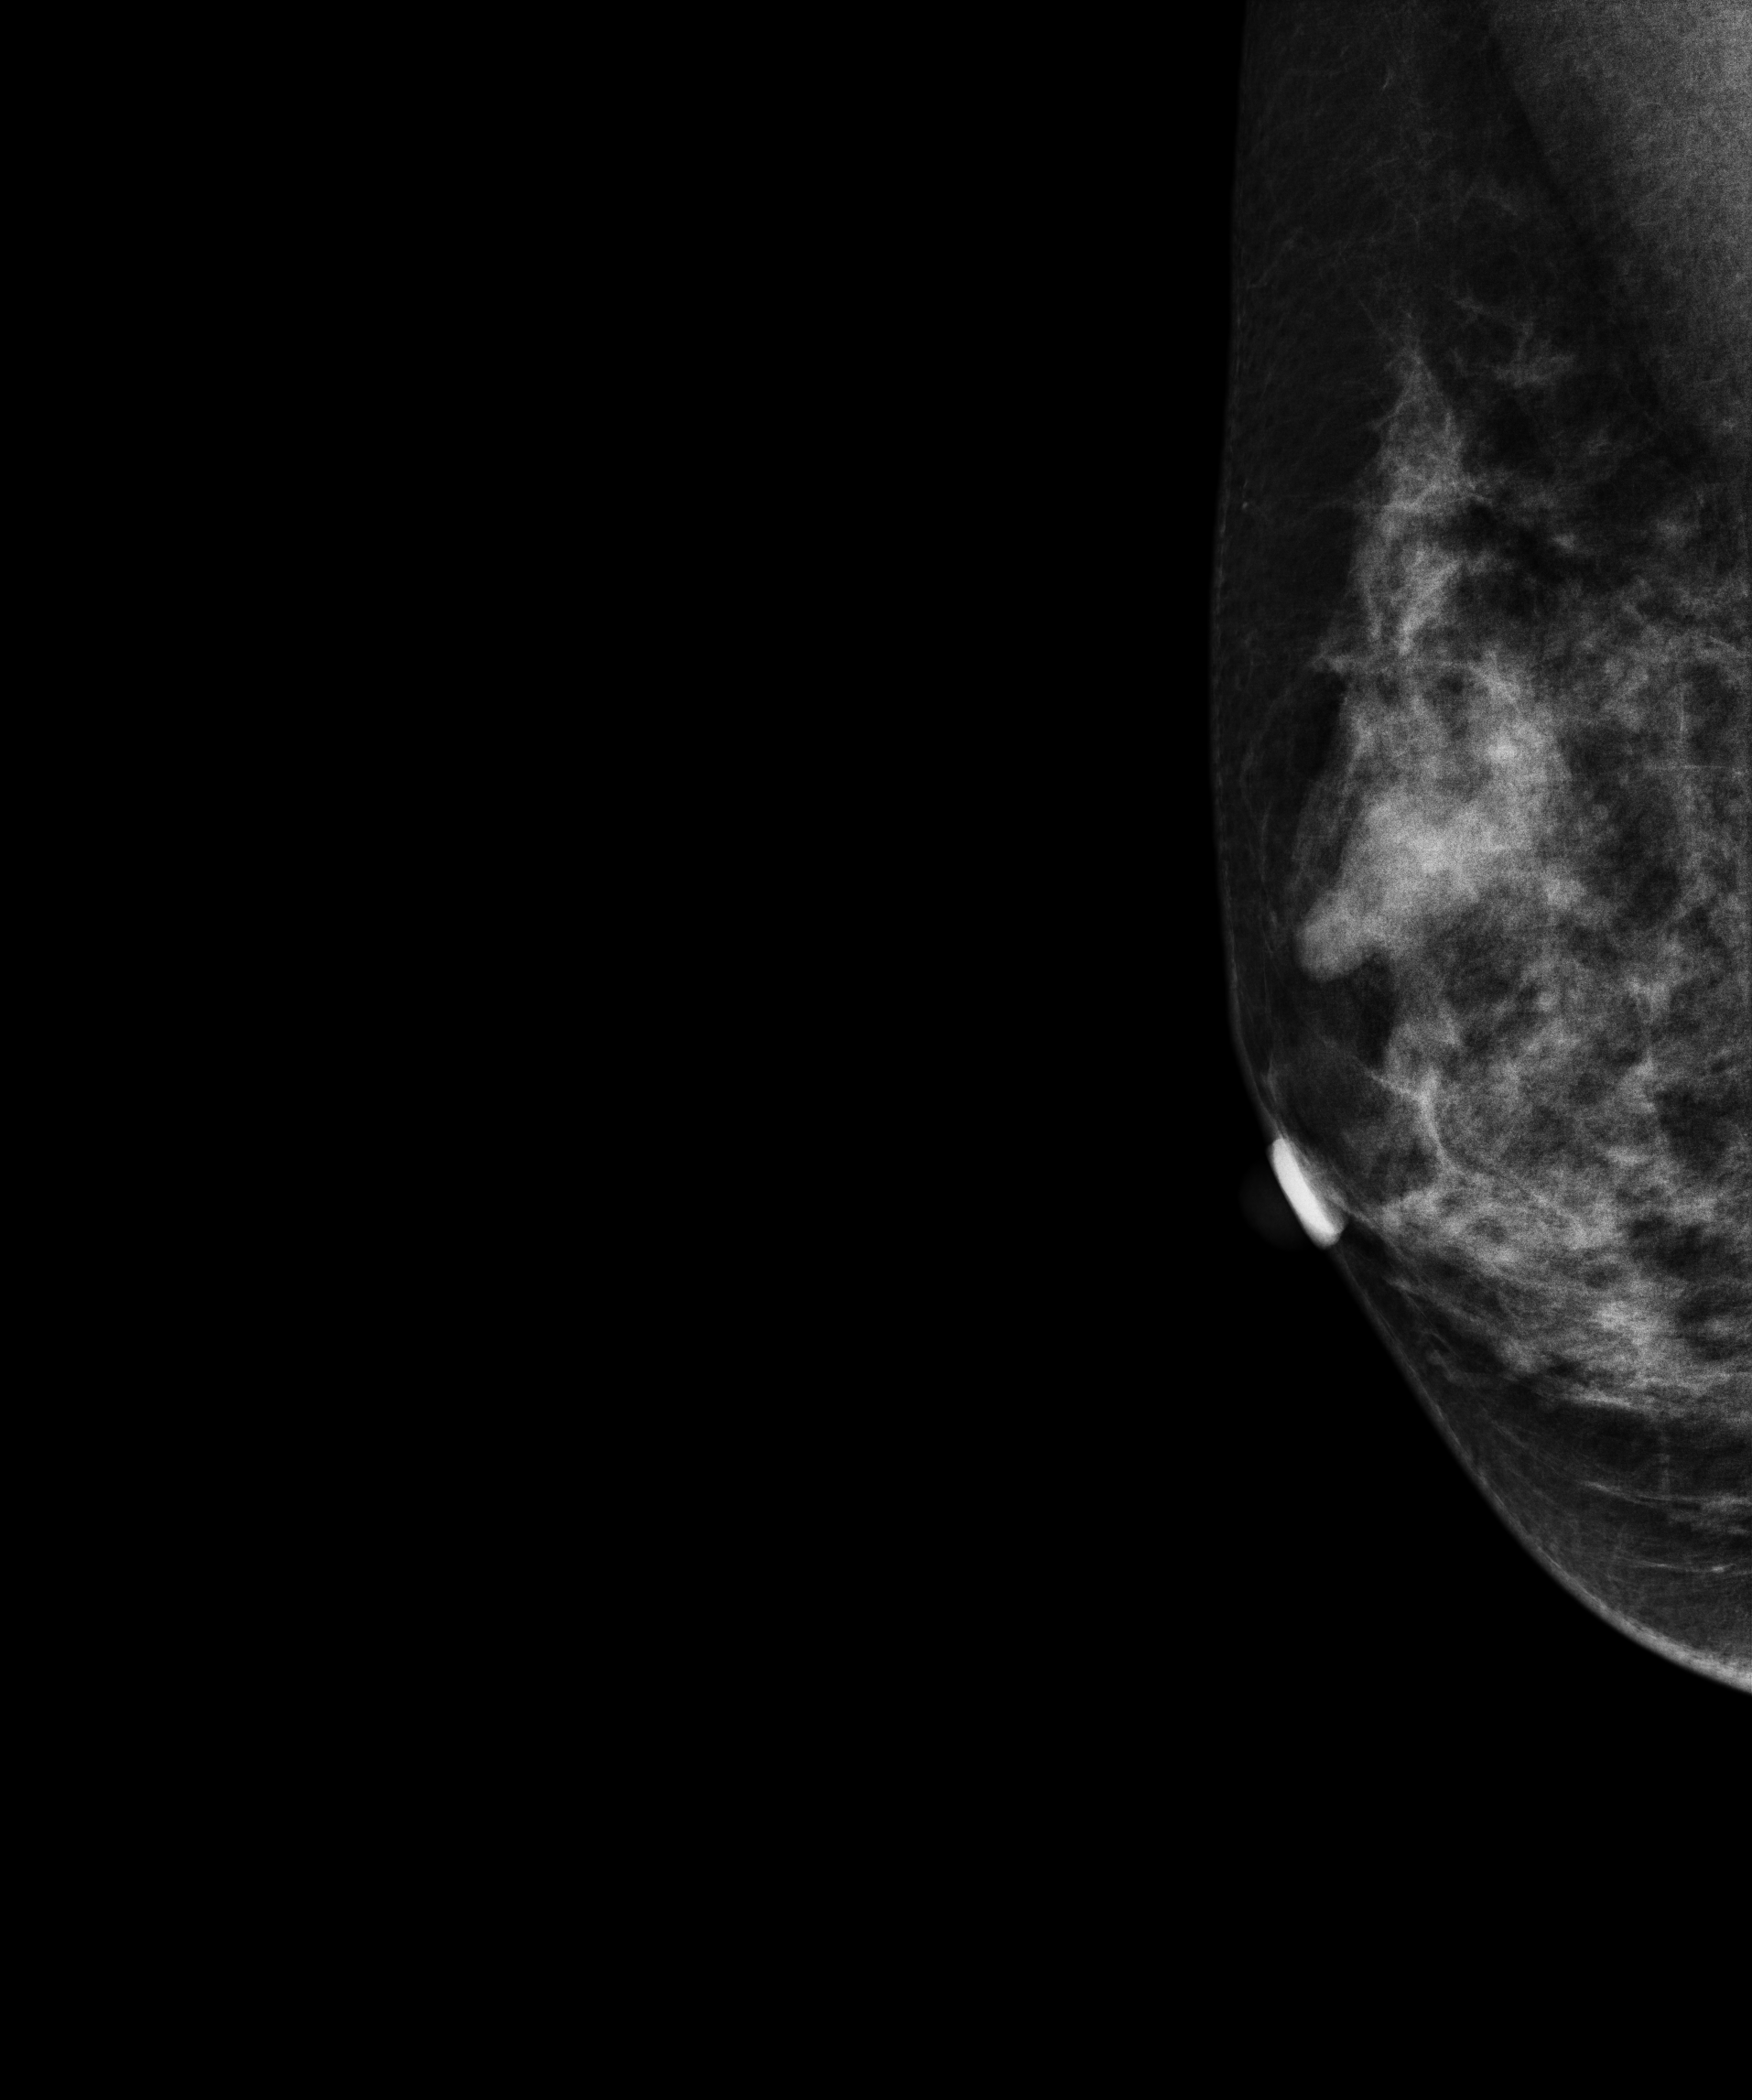
Right-breast mammogram, medio-lateral oblique. 43 y/o patient.
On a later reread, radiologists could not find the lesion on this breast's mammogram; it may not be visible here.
This breast has a mass, pathology-confirmed benign.